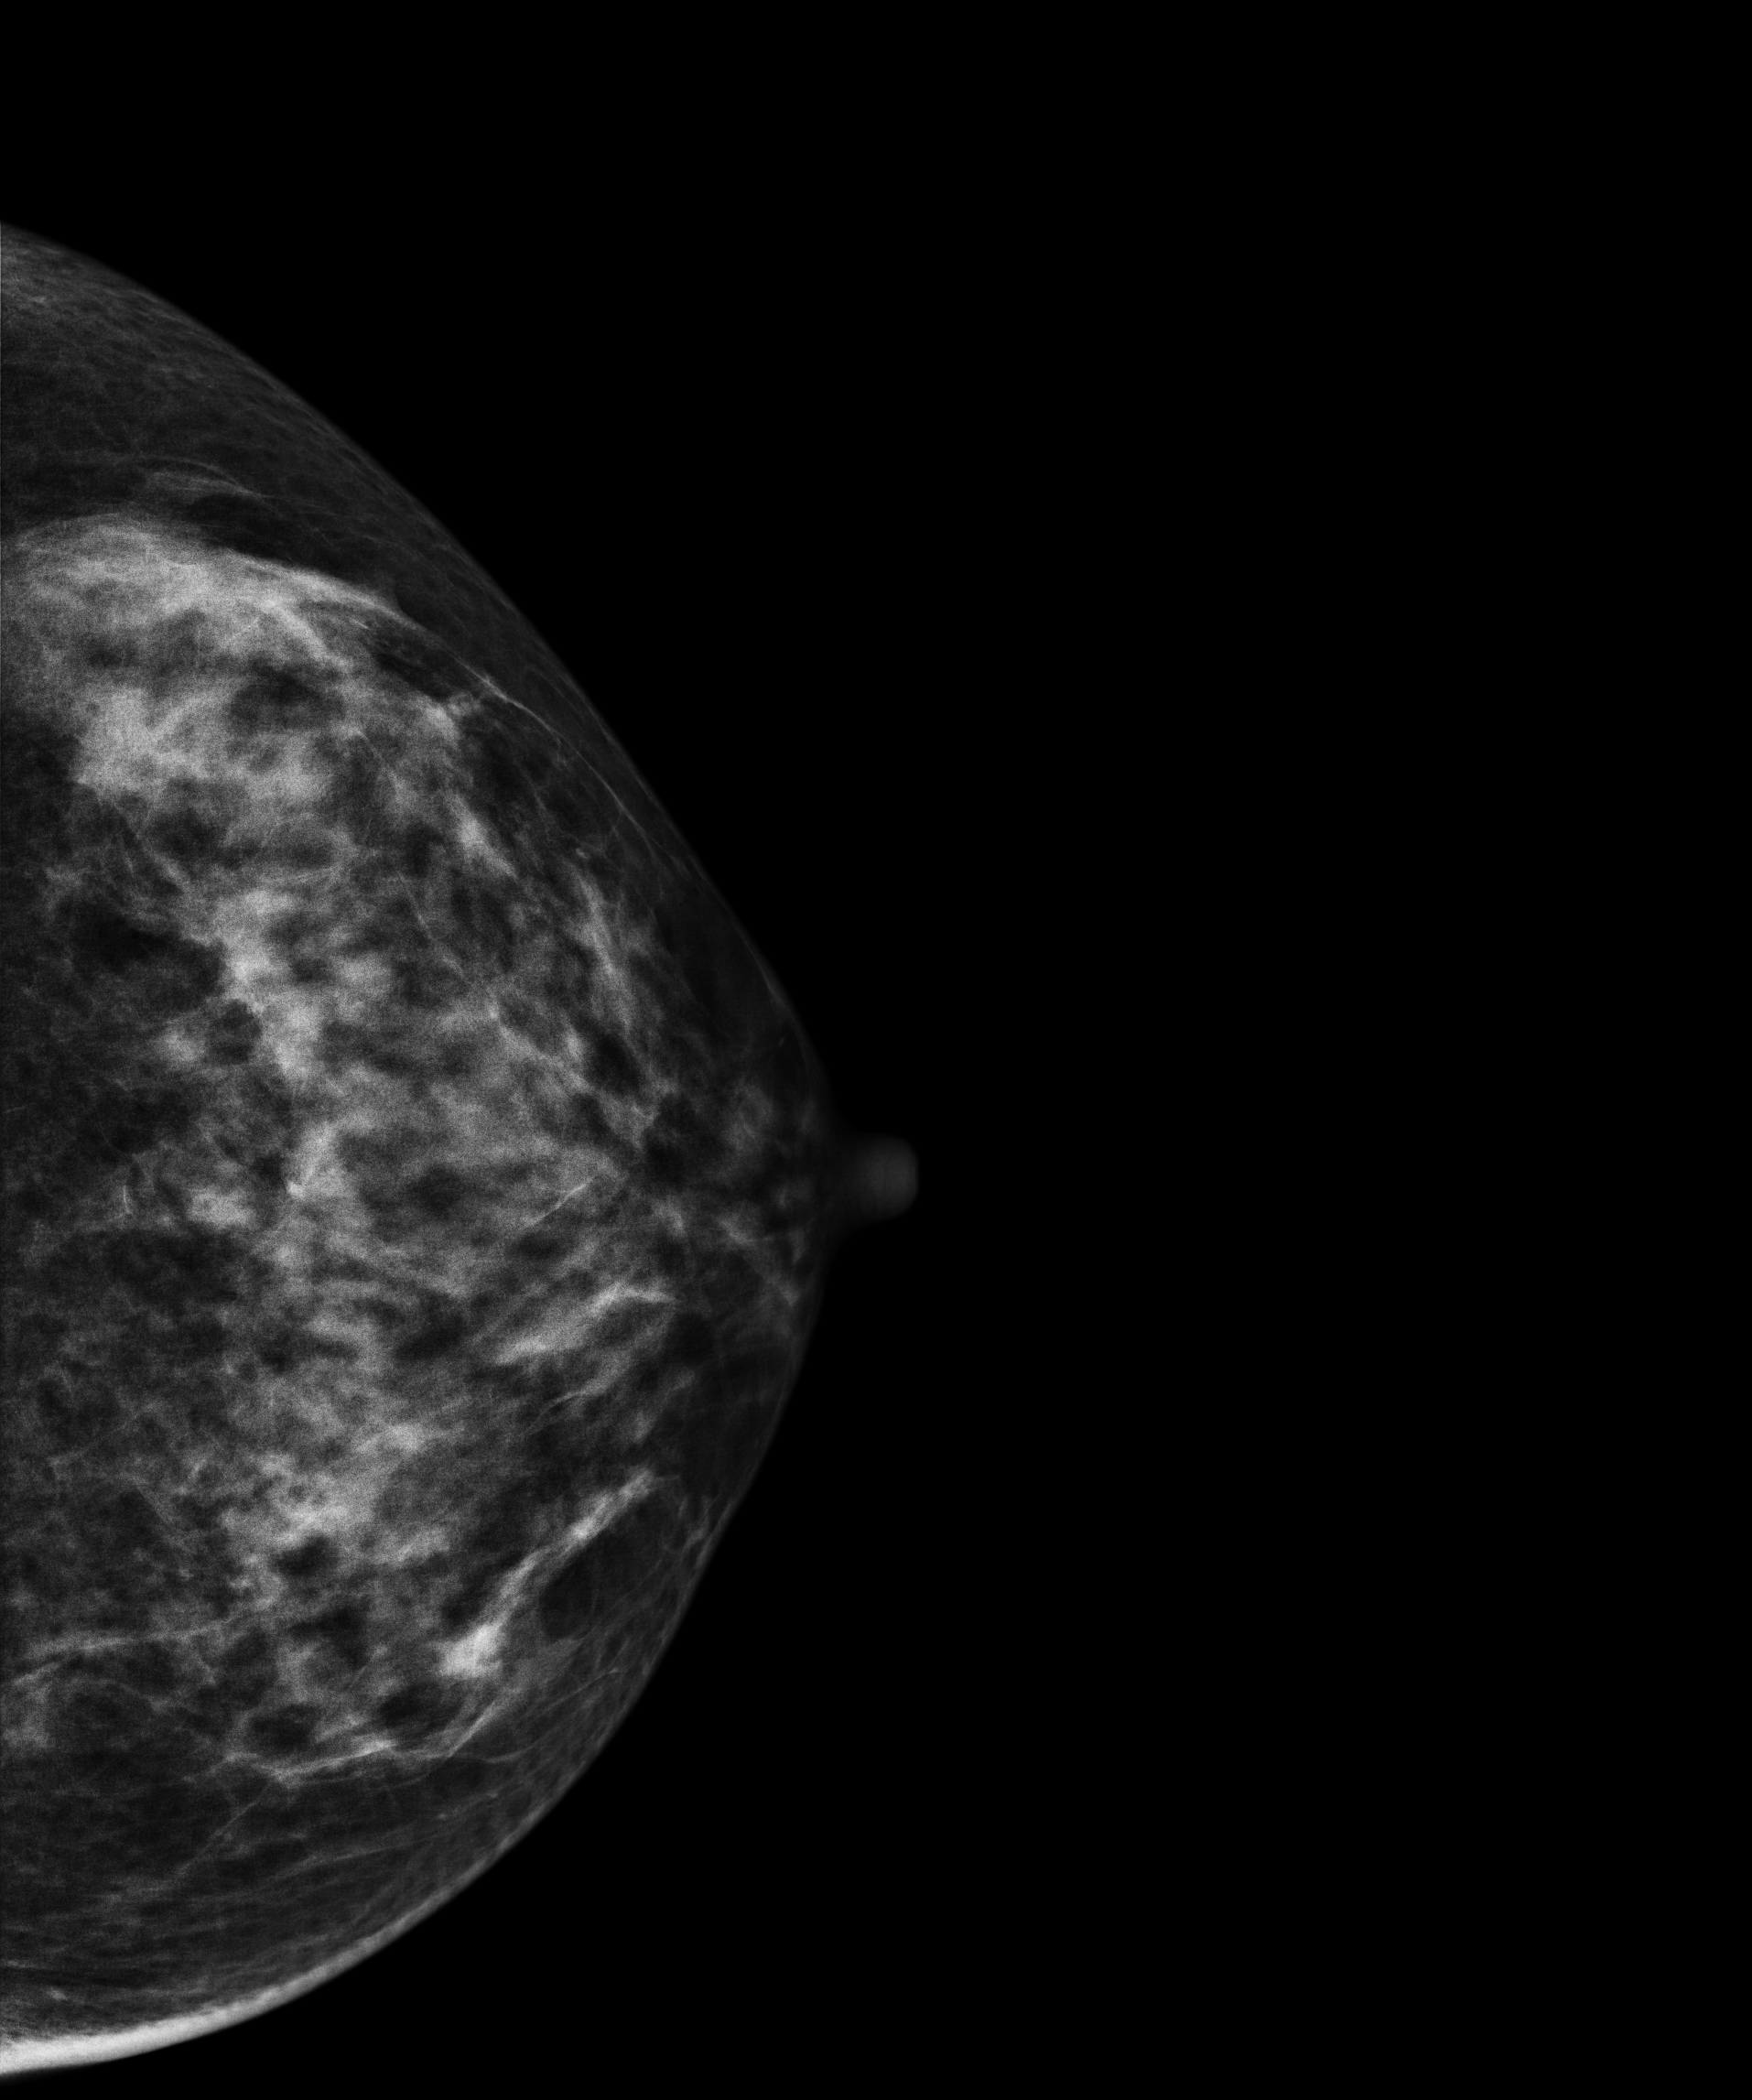
CC mammogram of the left breast. 40 y/o patient.
Contralateral breast — no documented abnormality on this side.